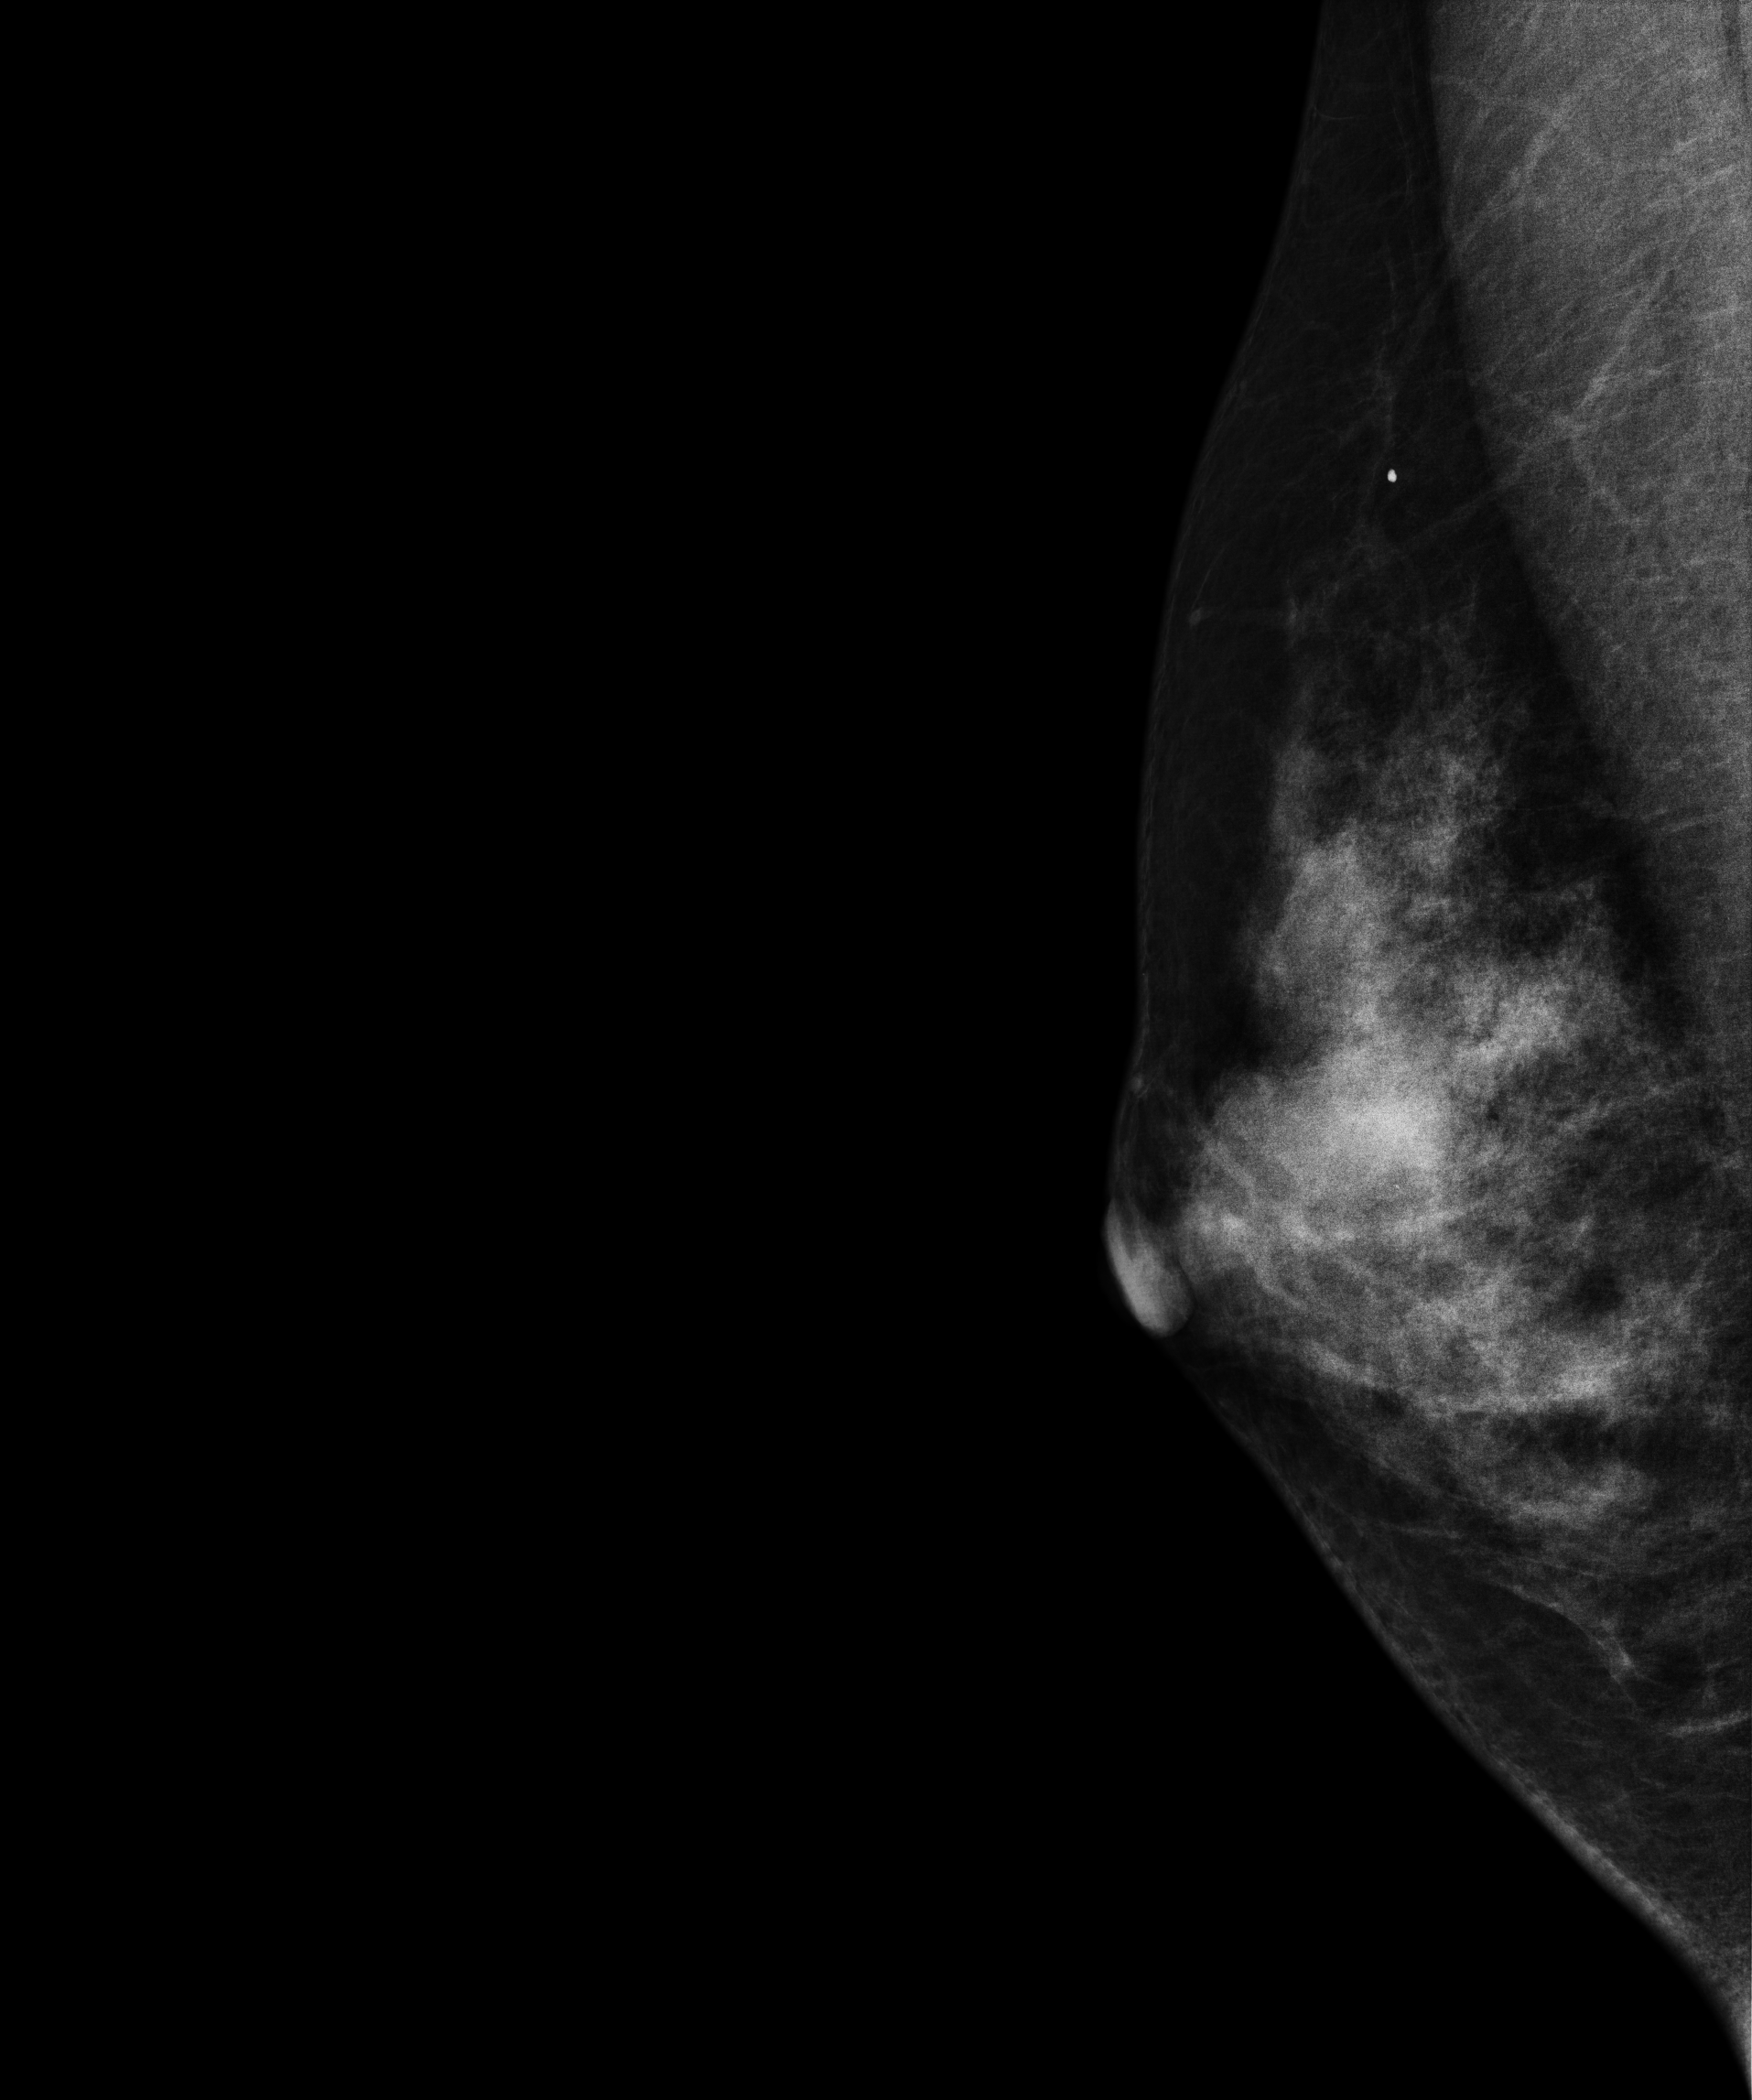
Mammogram, right breast, medio-lateral oblique view. 28-year-old patient.
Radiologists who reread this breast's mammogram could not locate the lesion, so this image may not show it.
This breast has a mass, histologically confirmed benign.